Right-breast mammogram, MLO. 72 y/o patient.
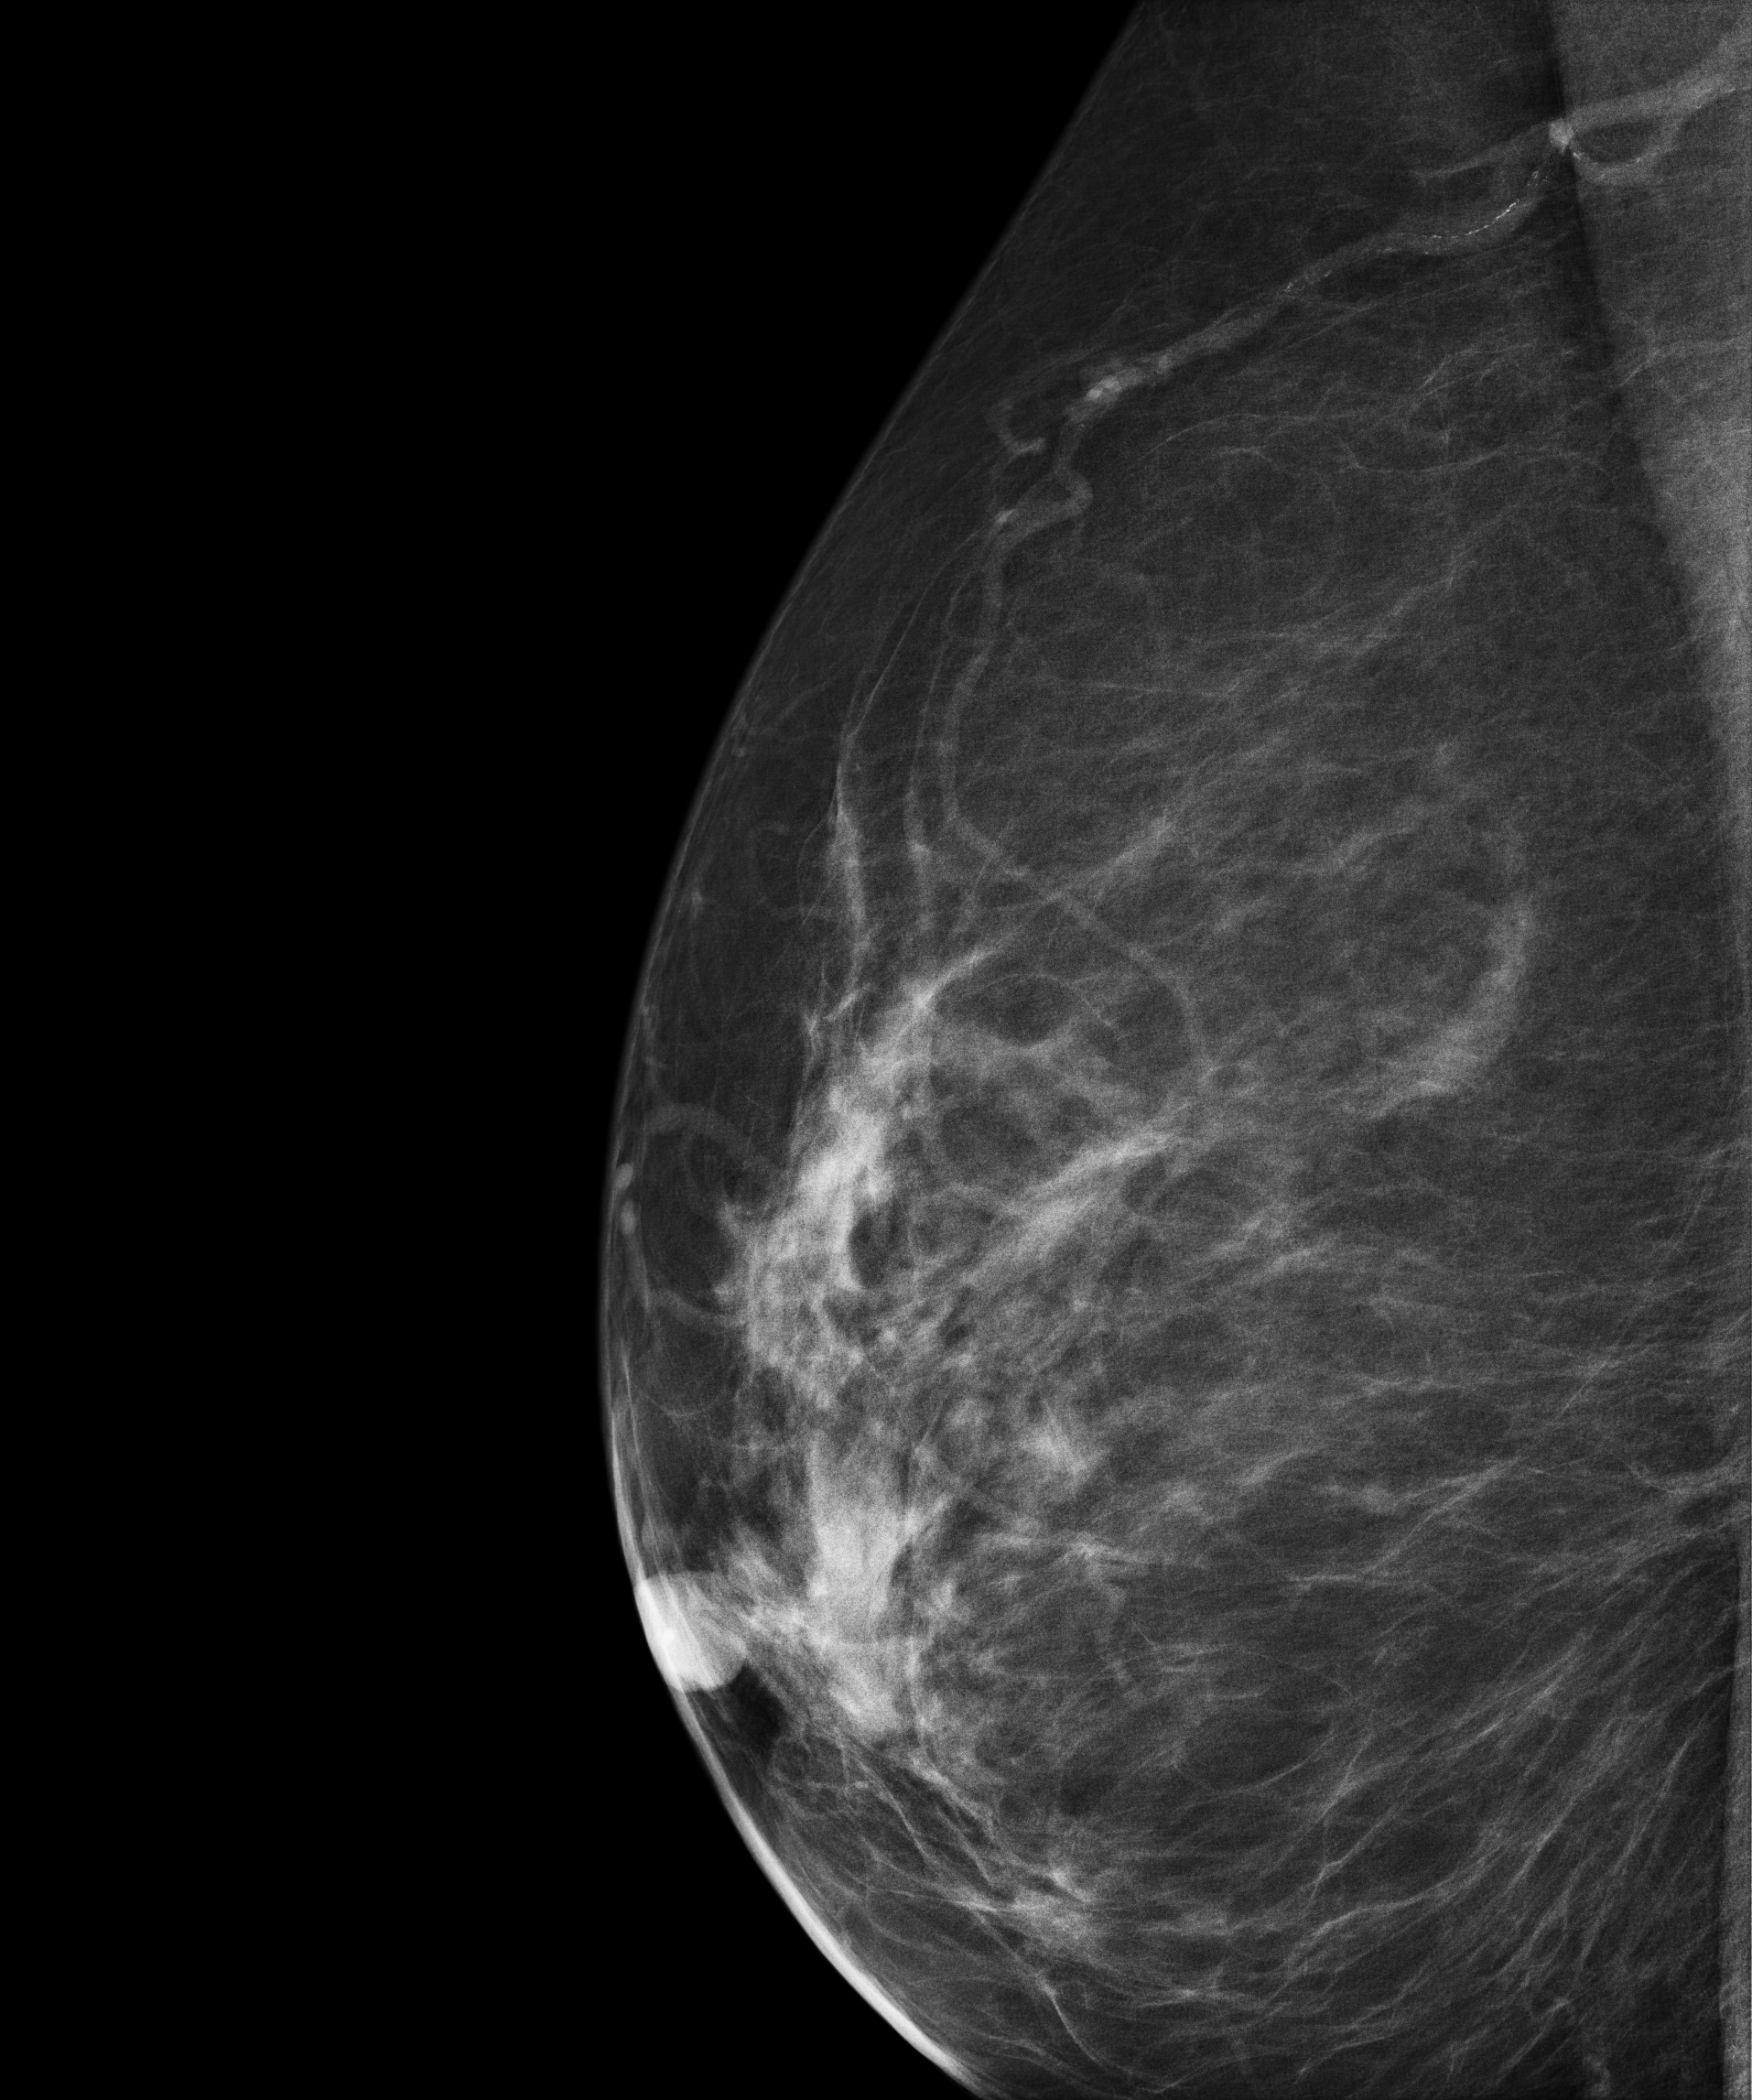
Contralateral breast — no documented abnormality on this side.